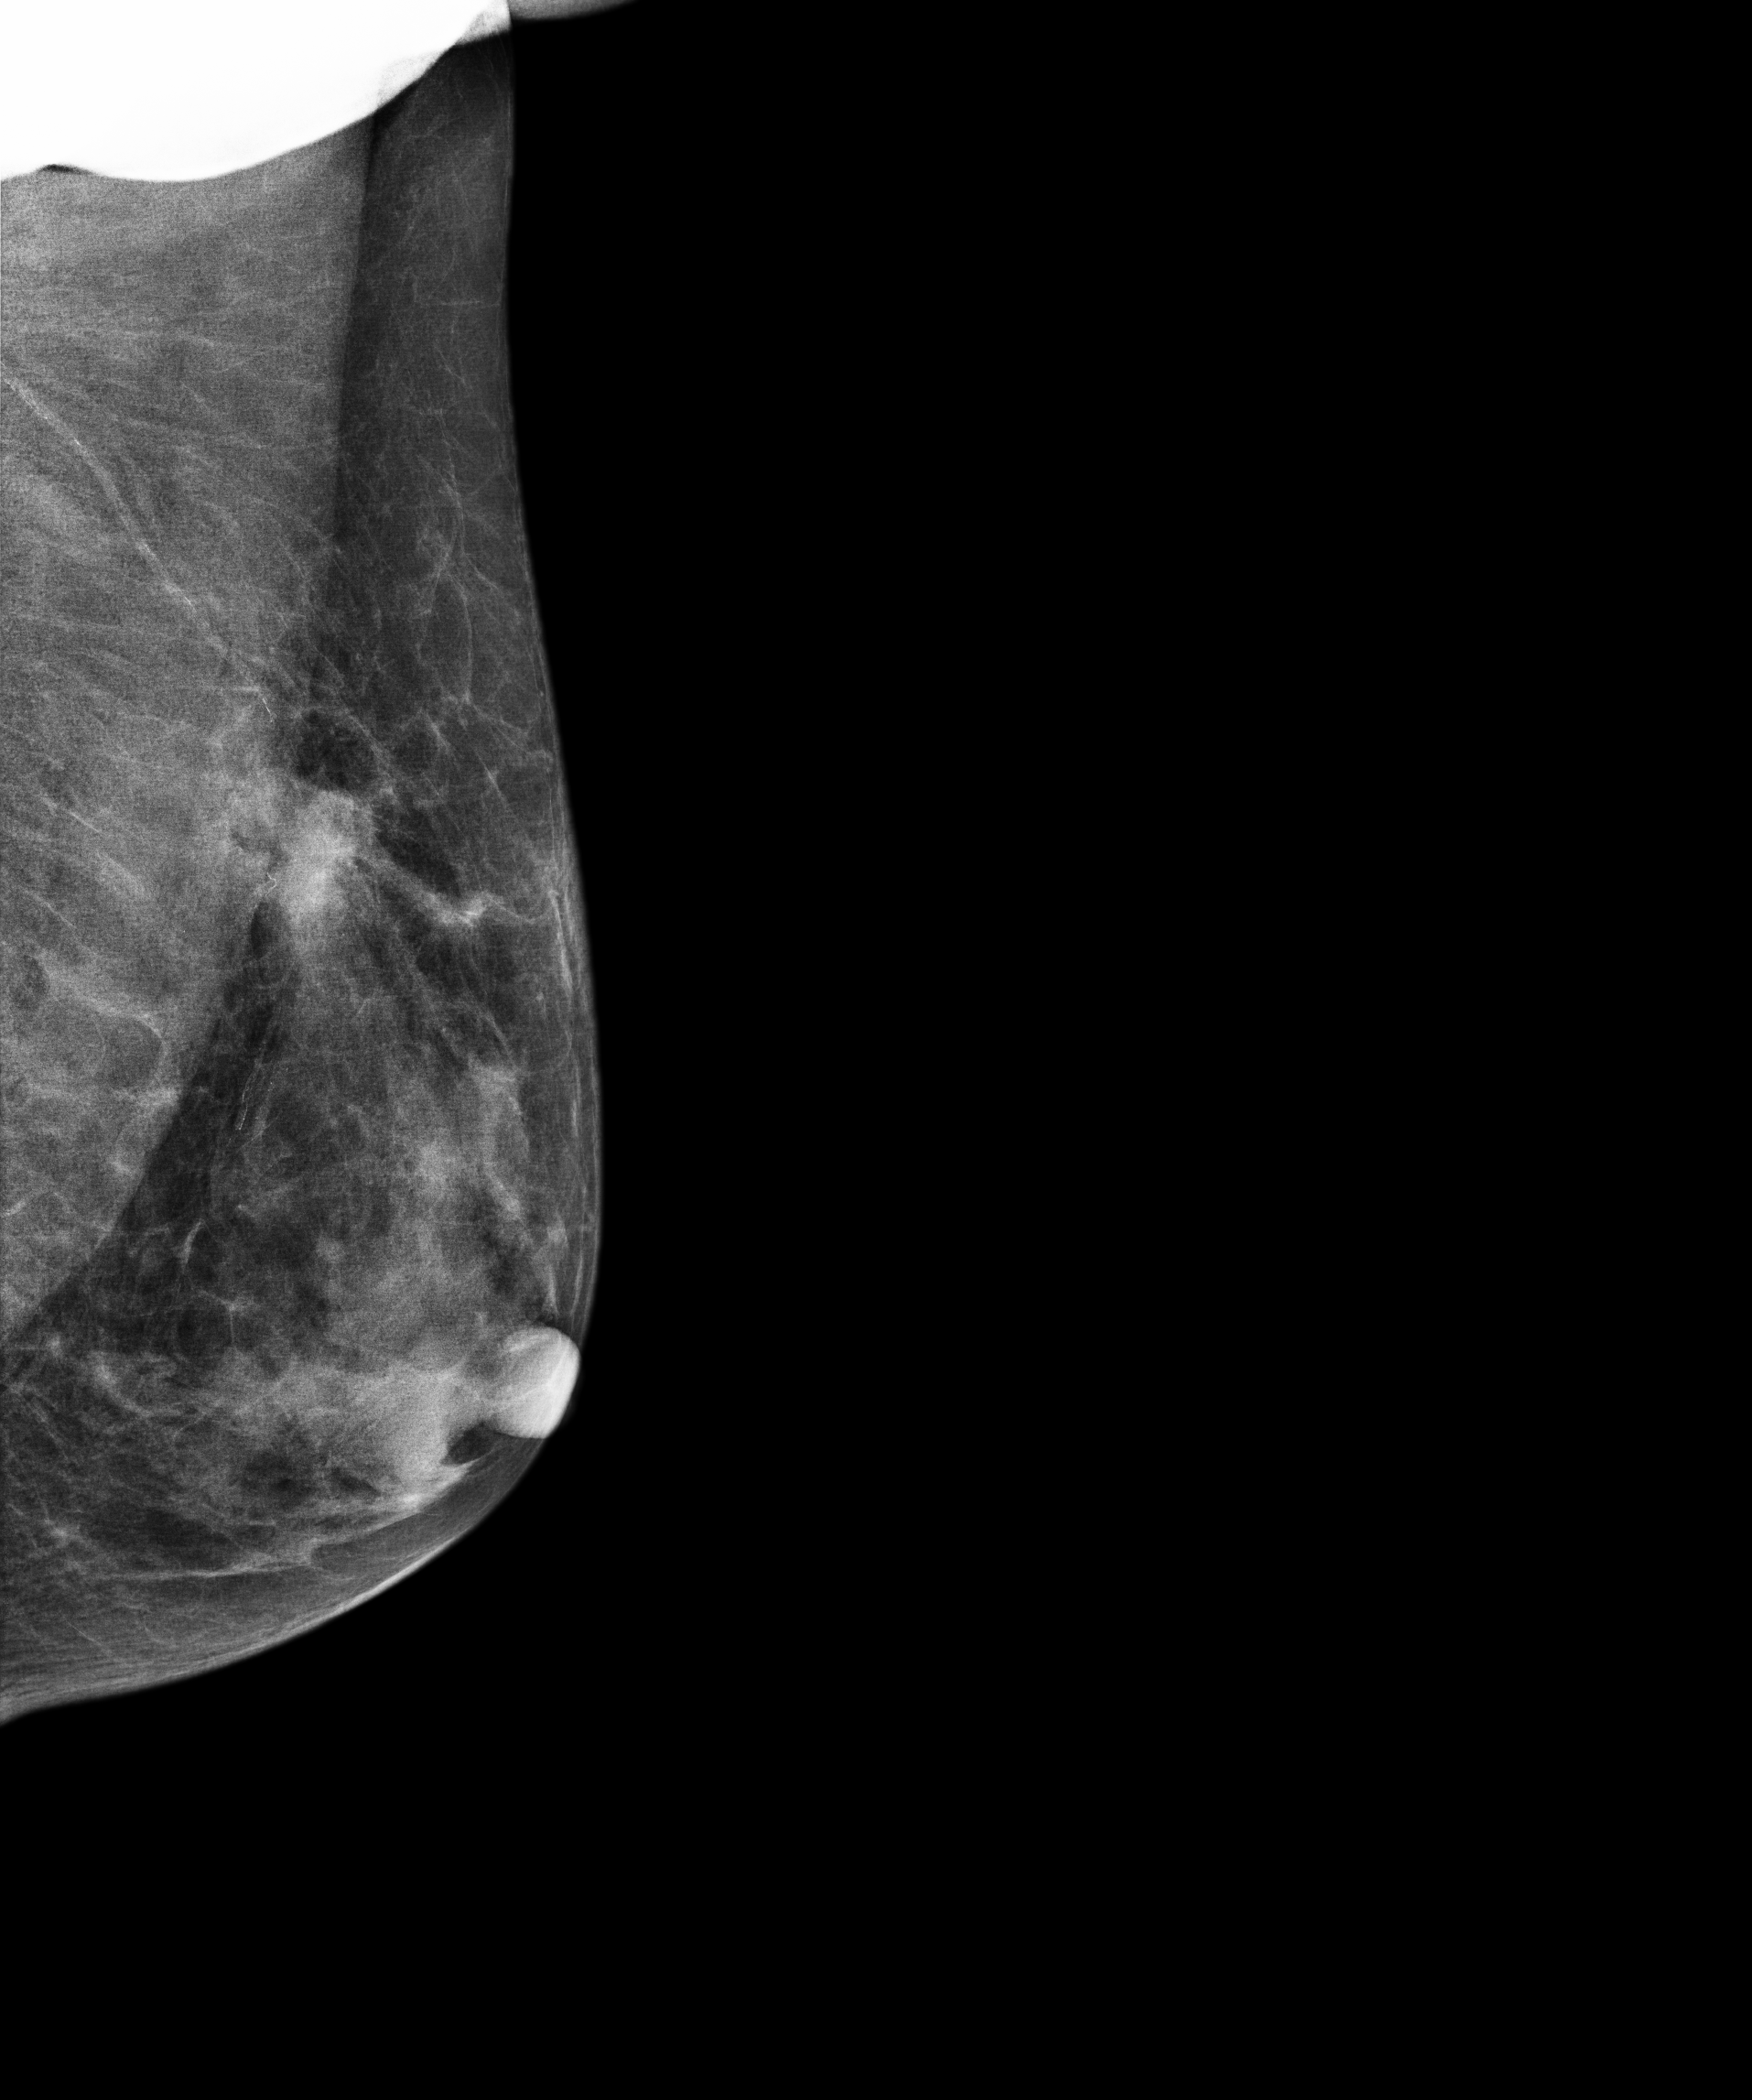
Mammogram, left breast, MLO view. 71-year-old patient.
This breast has a mass, biopsy-proven malignant. Molecular subtype: luminal B.